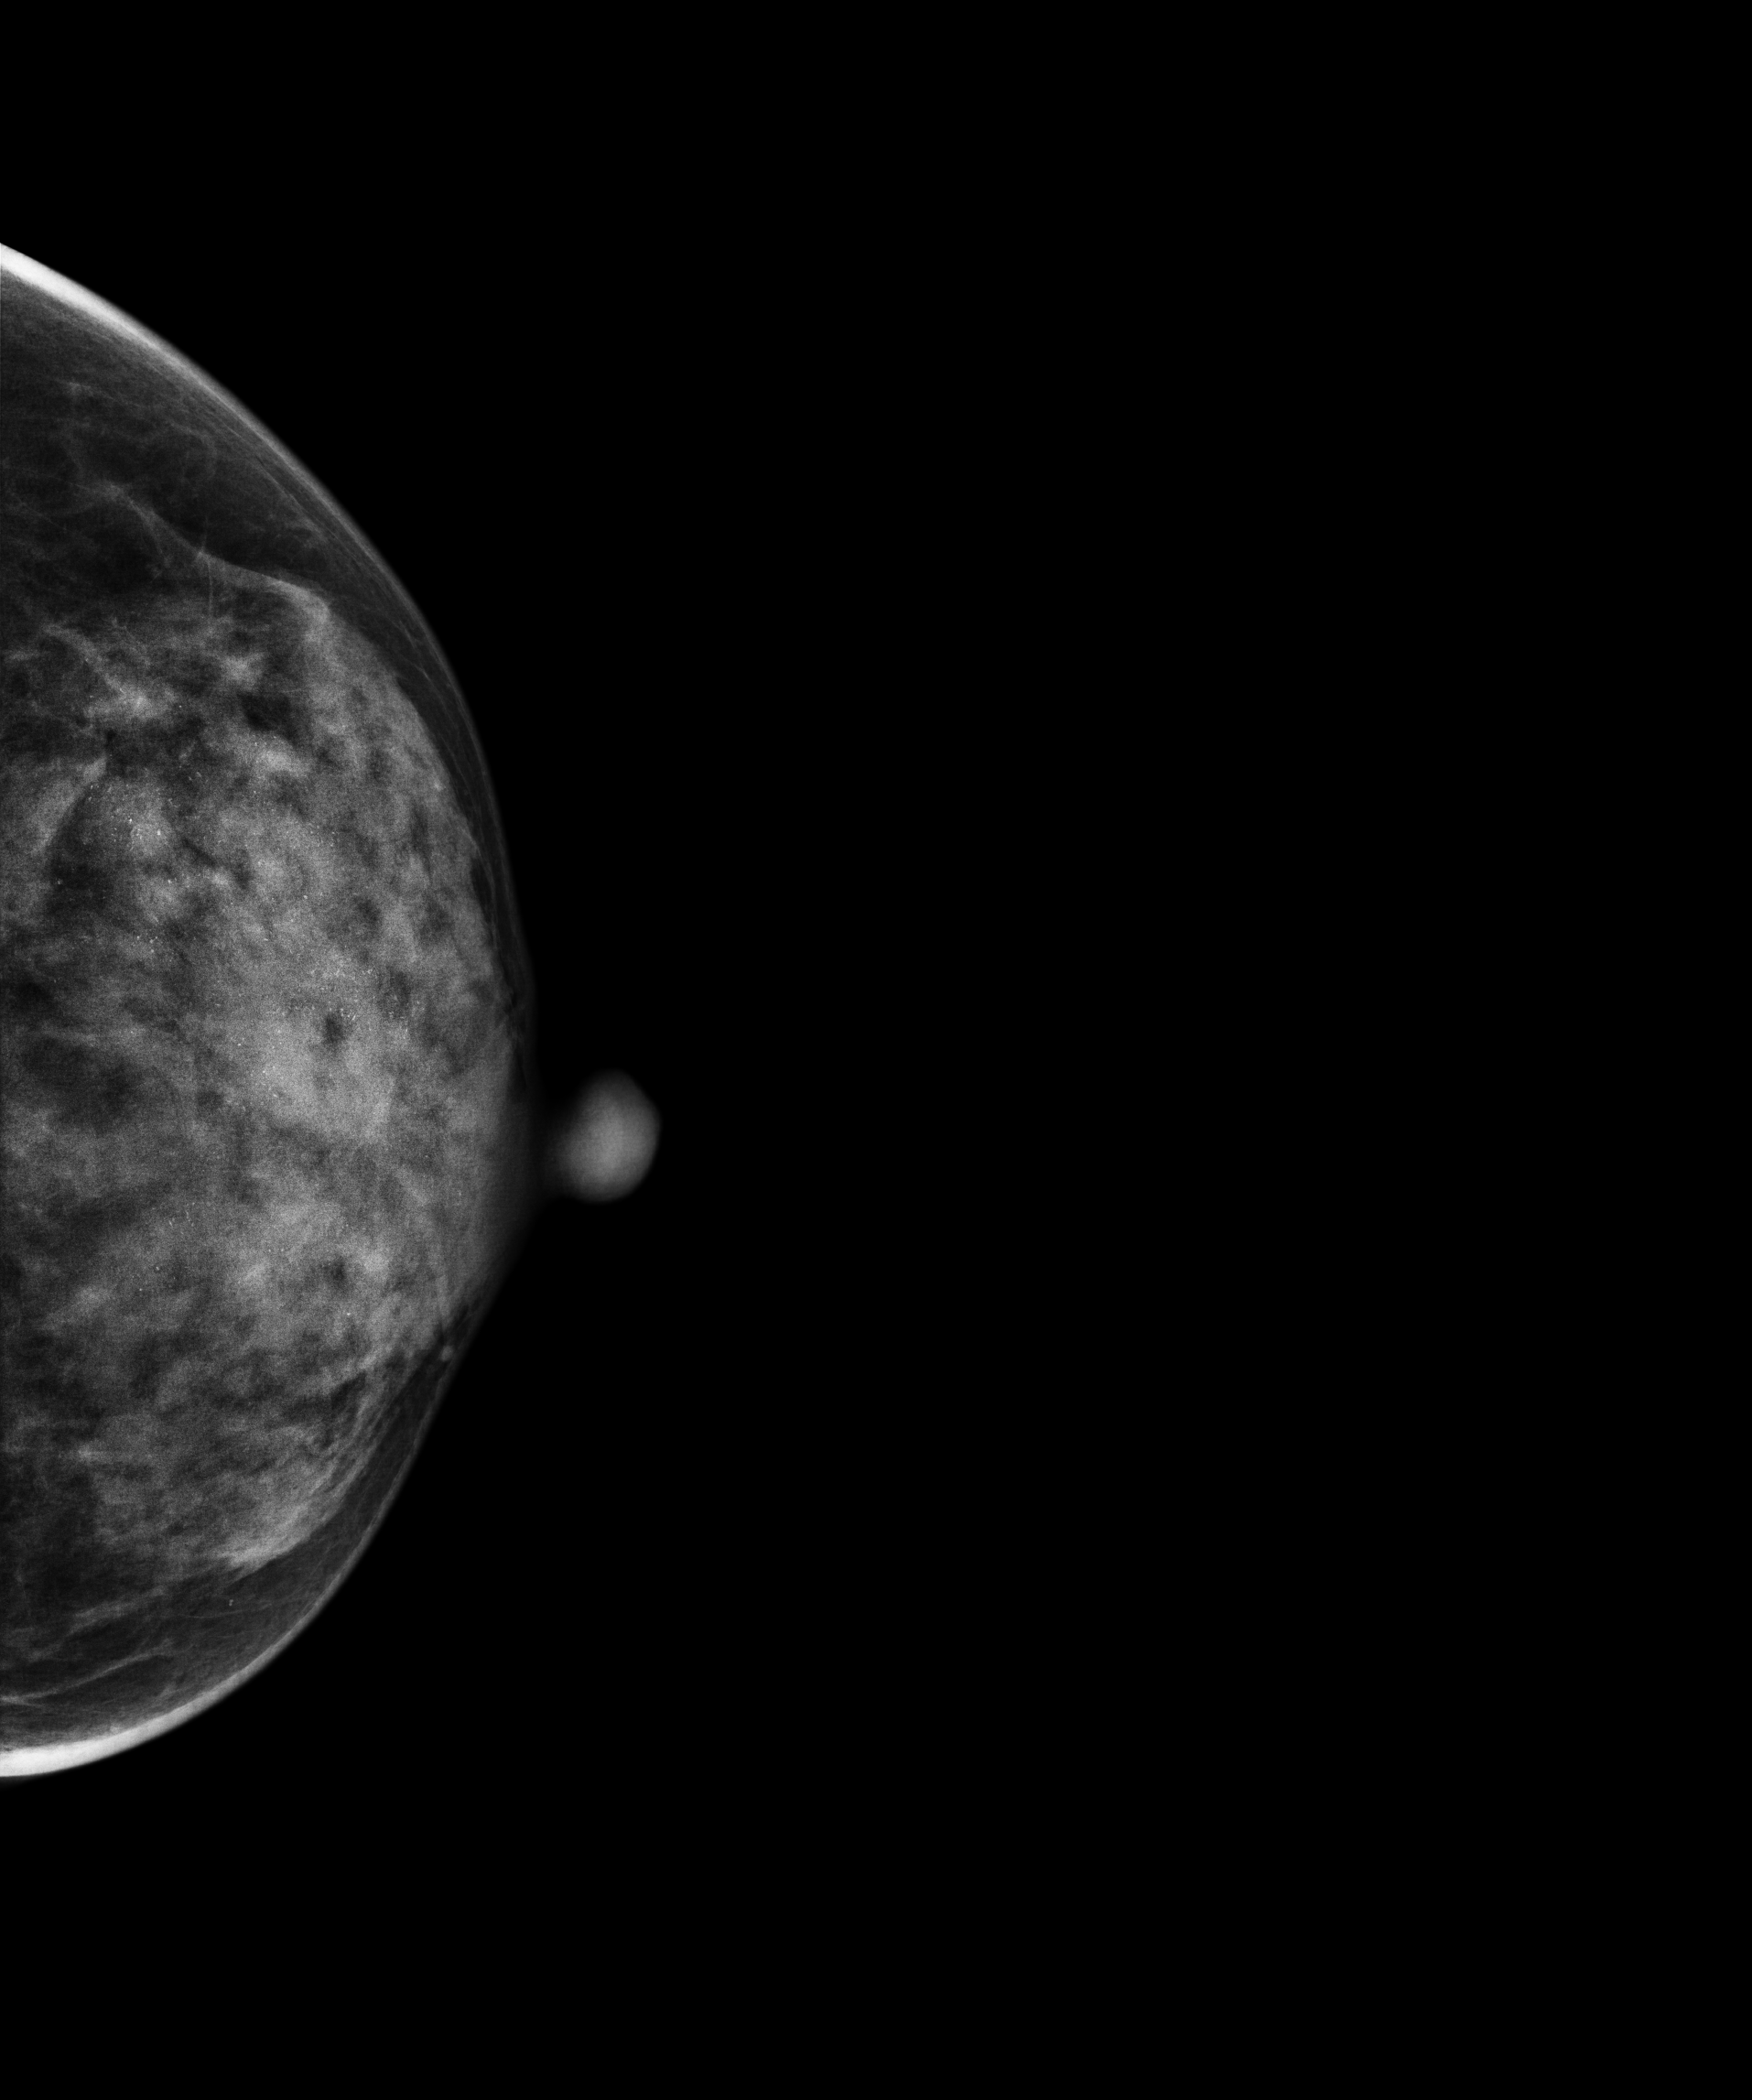
Cranio-caudal mammogram of the left breast. 38-year-old patient.
This breast has calcifications, biopsy-proven malignant. Molecular subtype: luminal B.